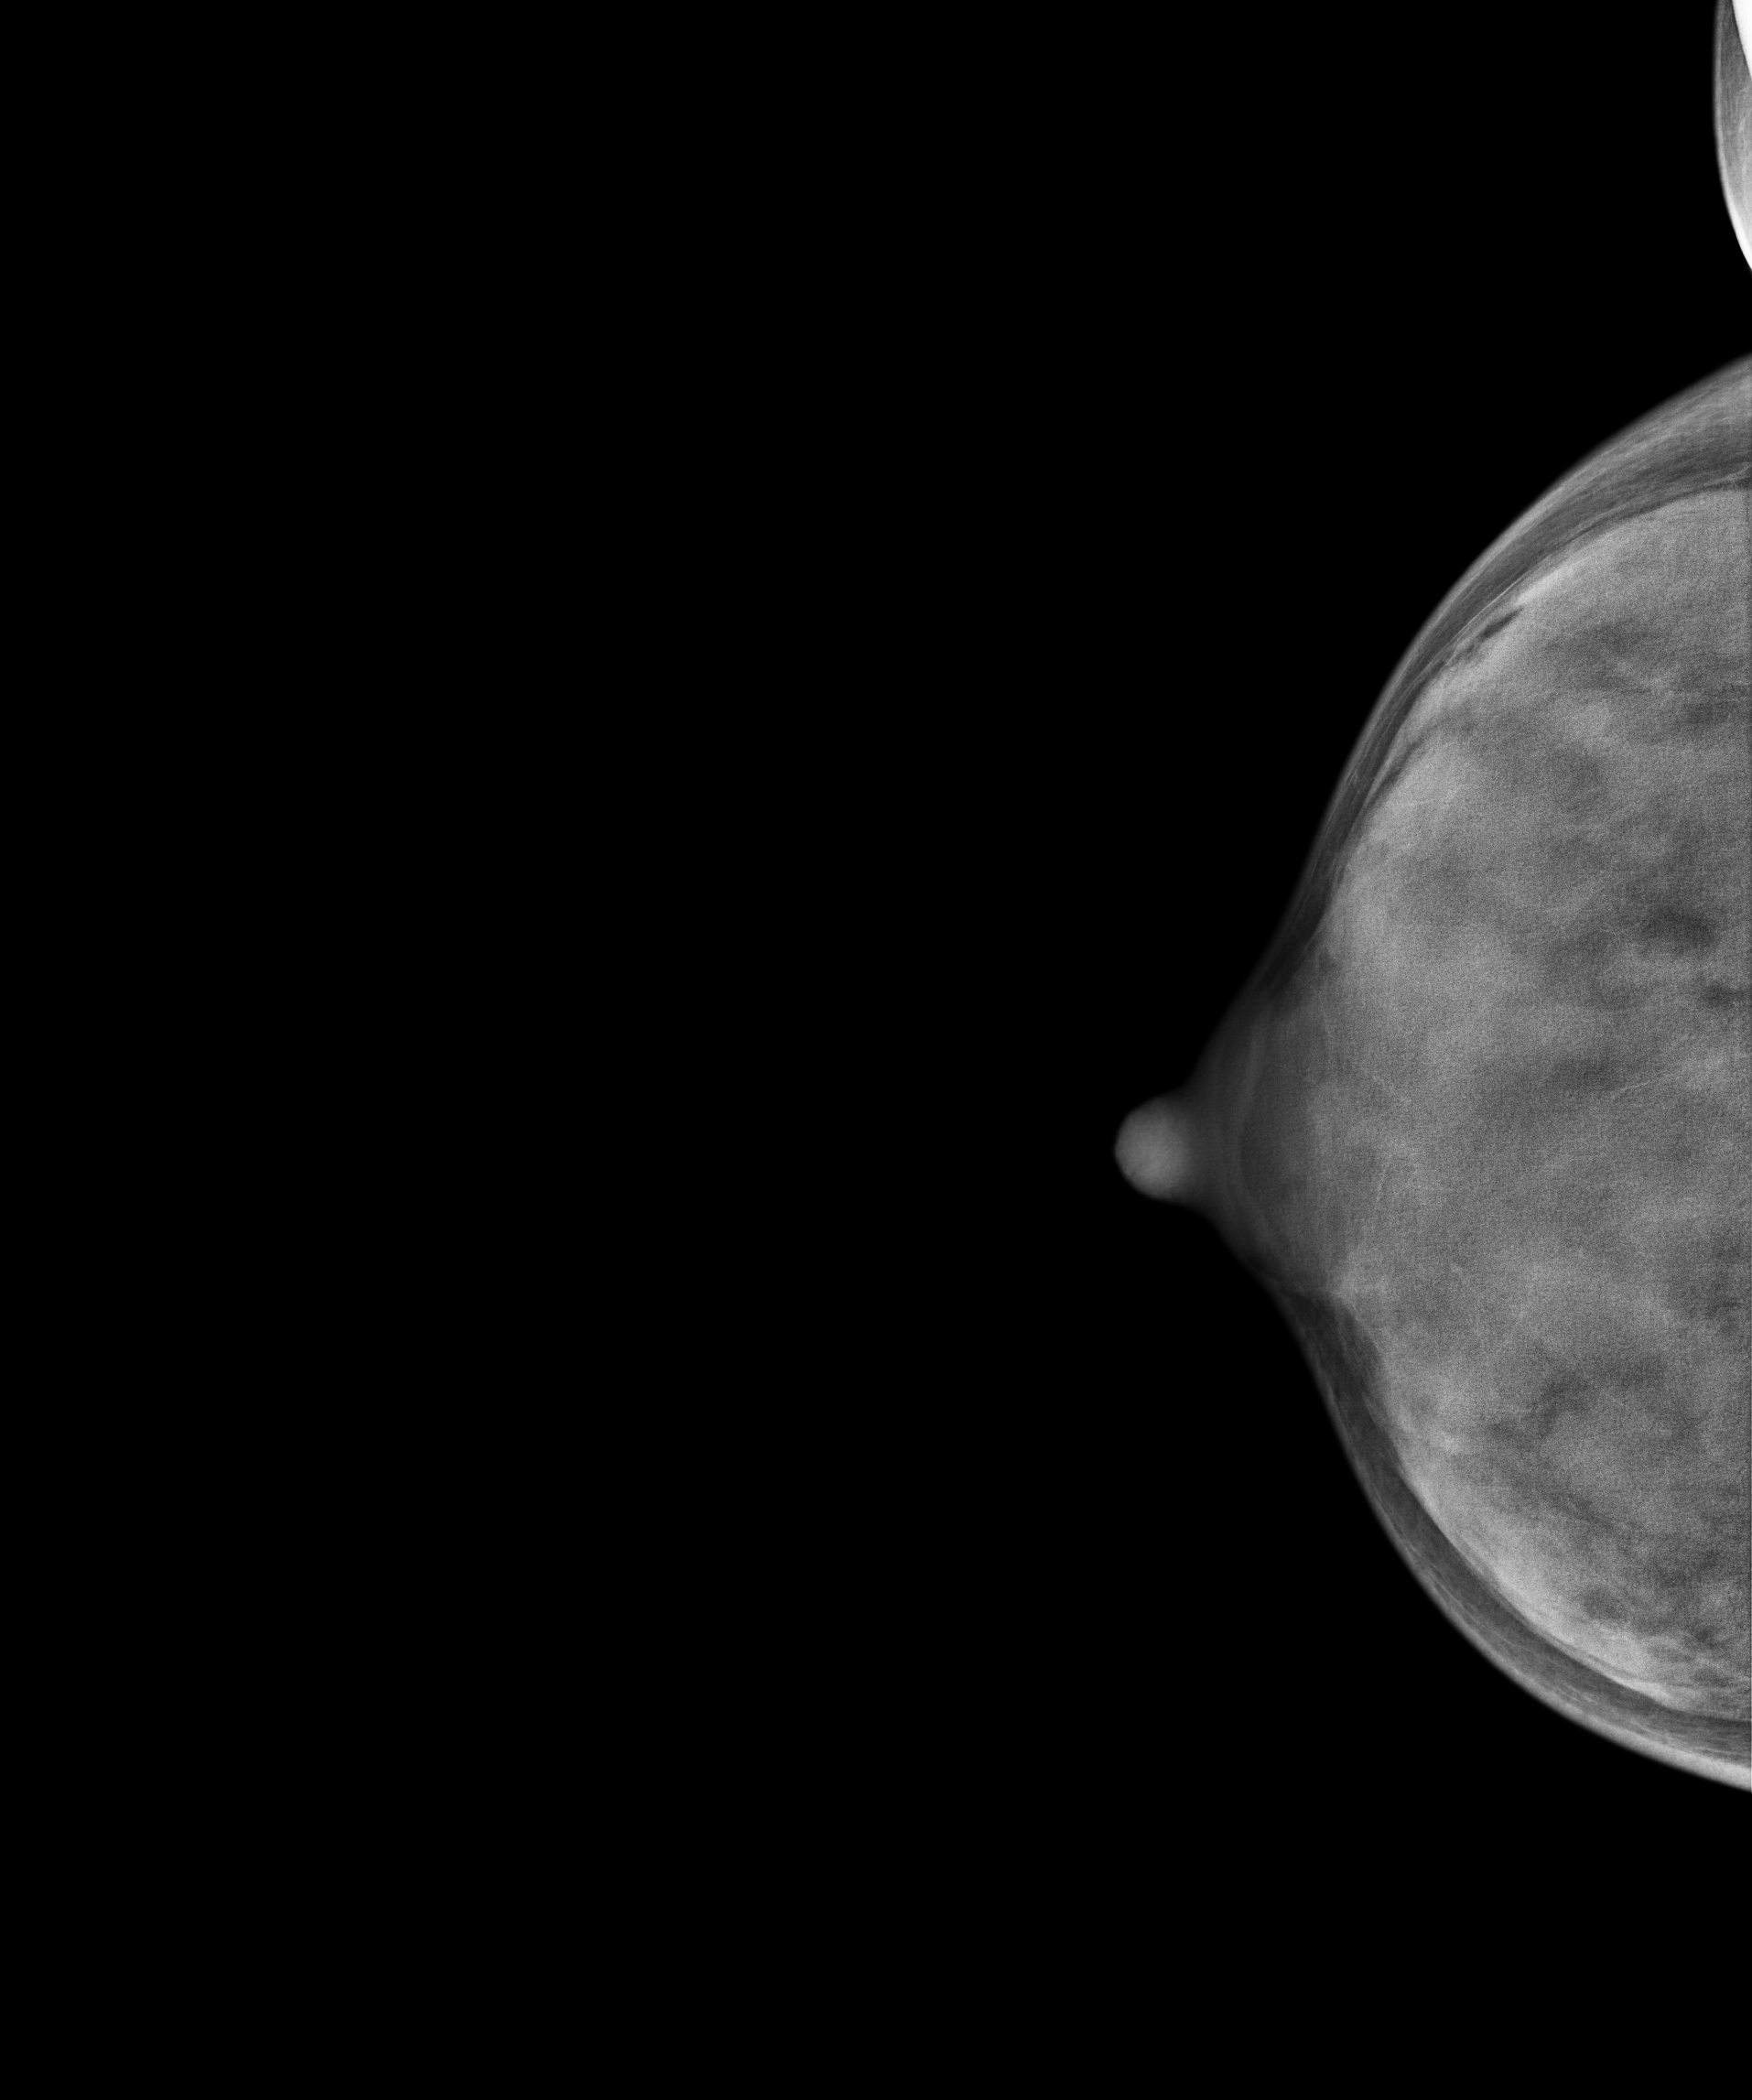
Mammogram, right breast, CC view. Patient age 25.
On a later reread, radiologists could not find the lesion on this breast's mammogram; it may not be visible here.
This breast has a mass, pathology-confirmed benign.